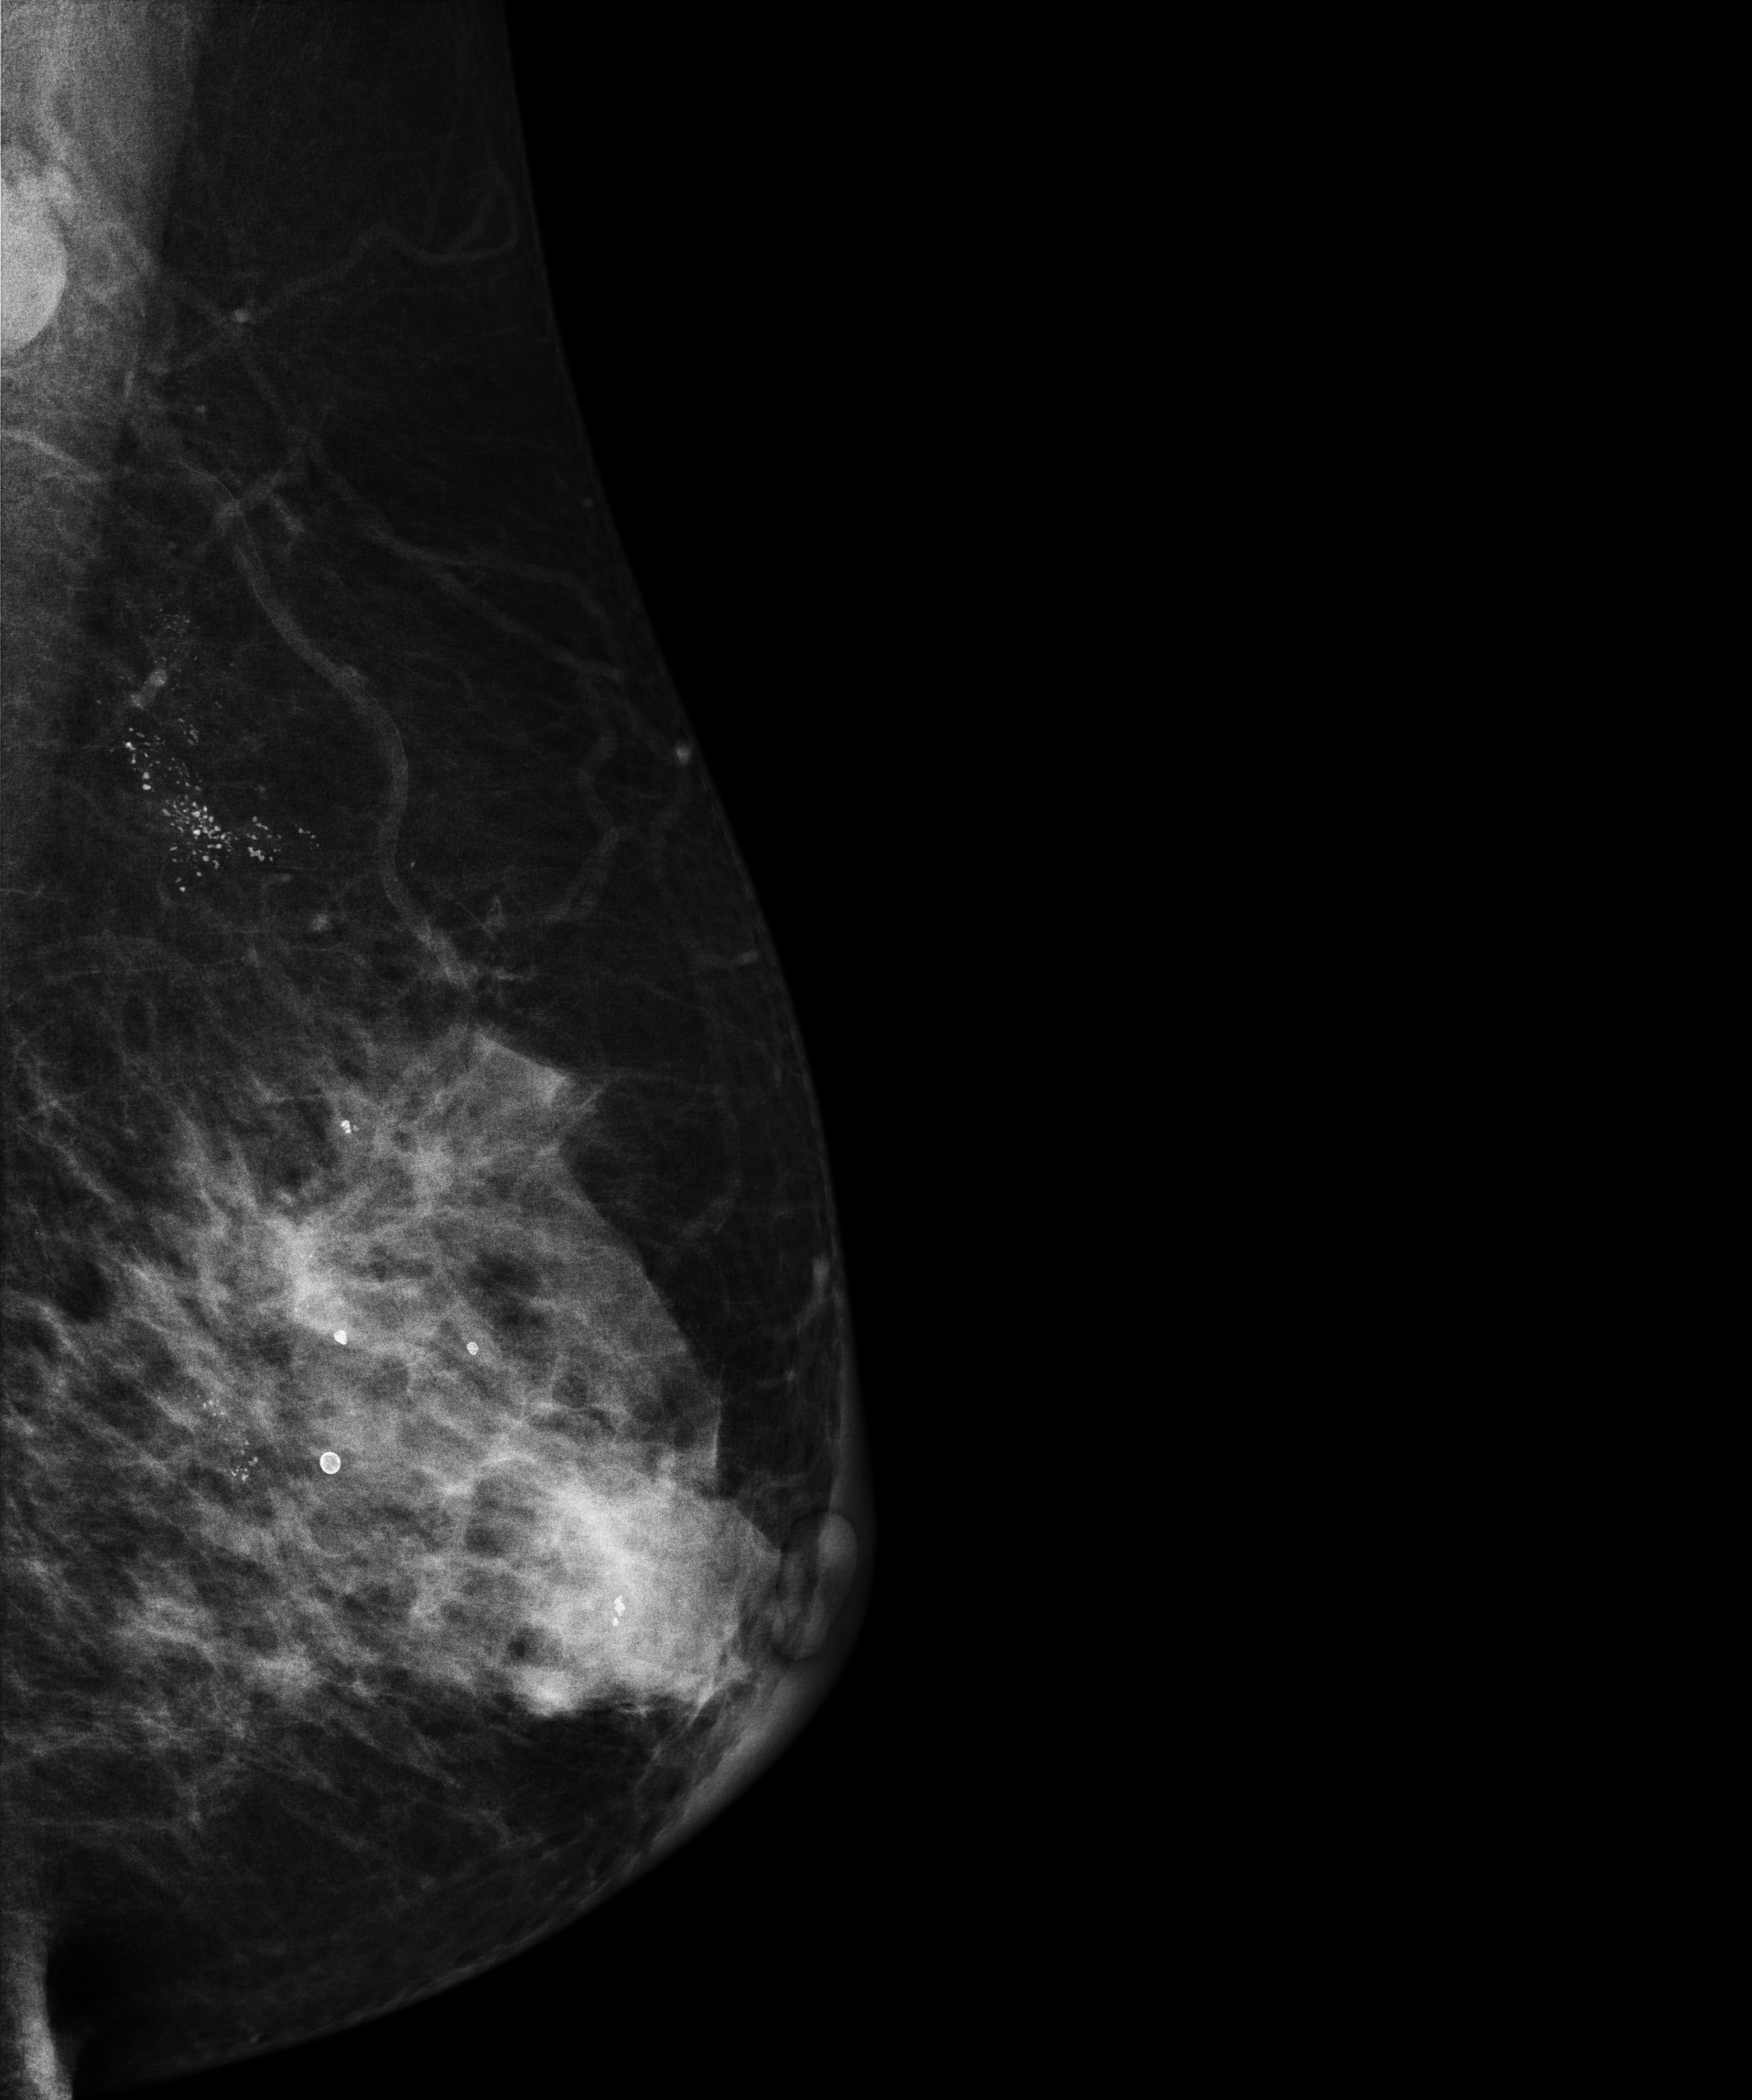
Left-breast mammogram, medio-lateral oblique. 63-year-old patient.
This breast has a mass and calcifications, histologically confirmed malignant. Molecular subtype: HER2-enriched.